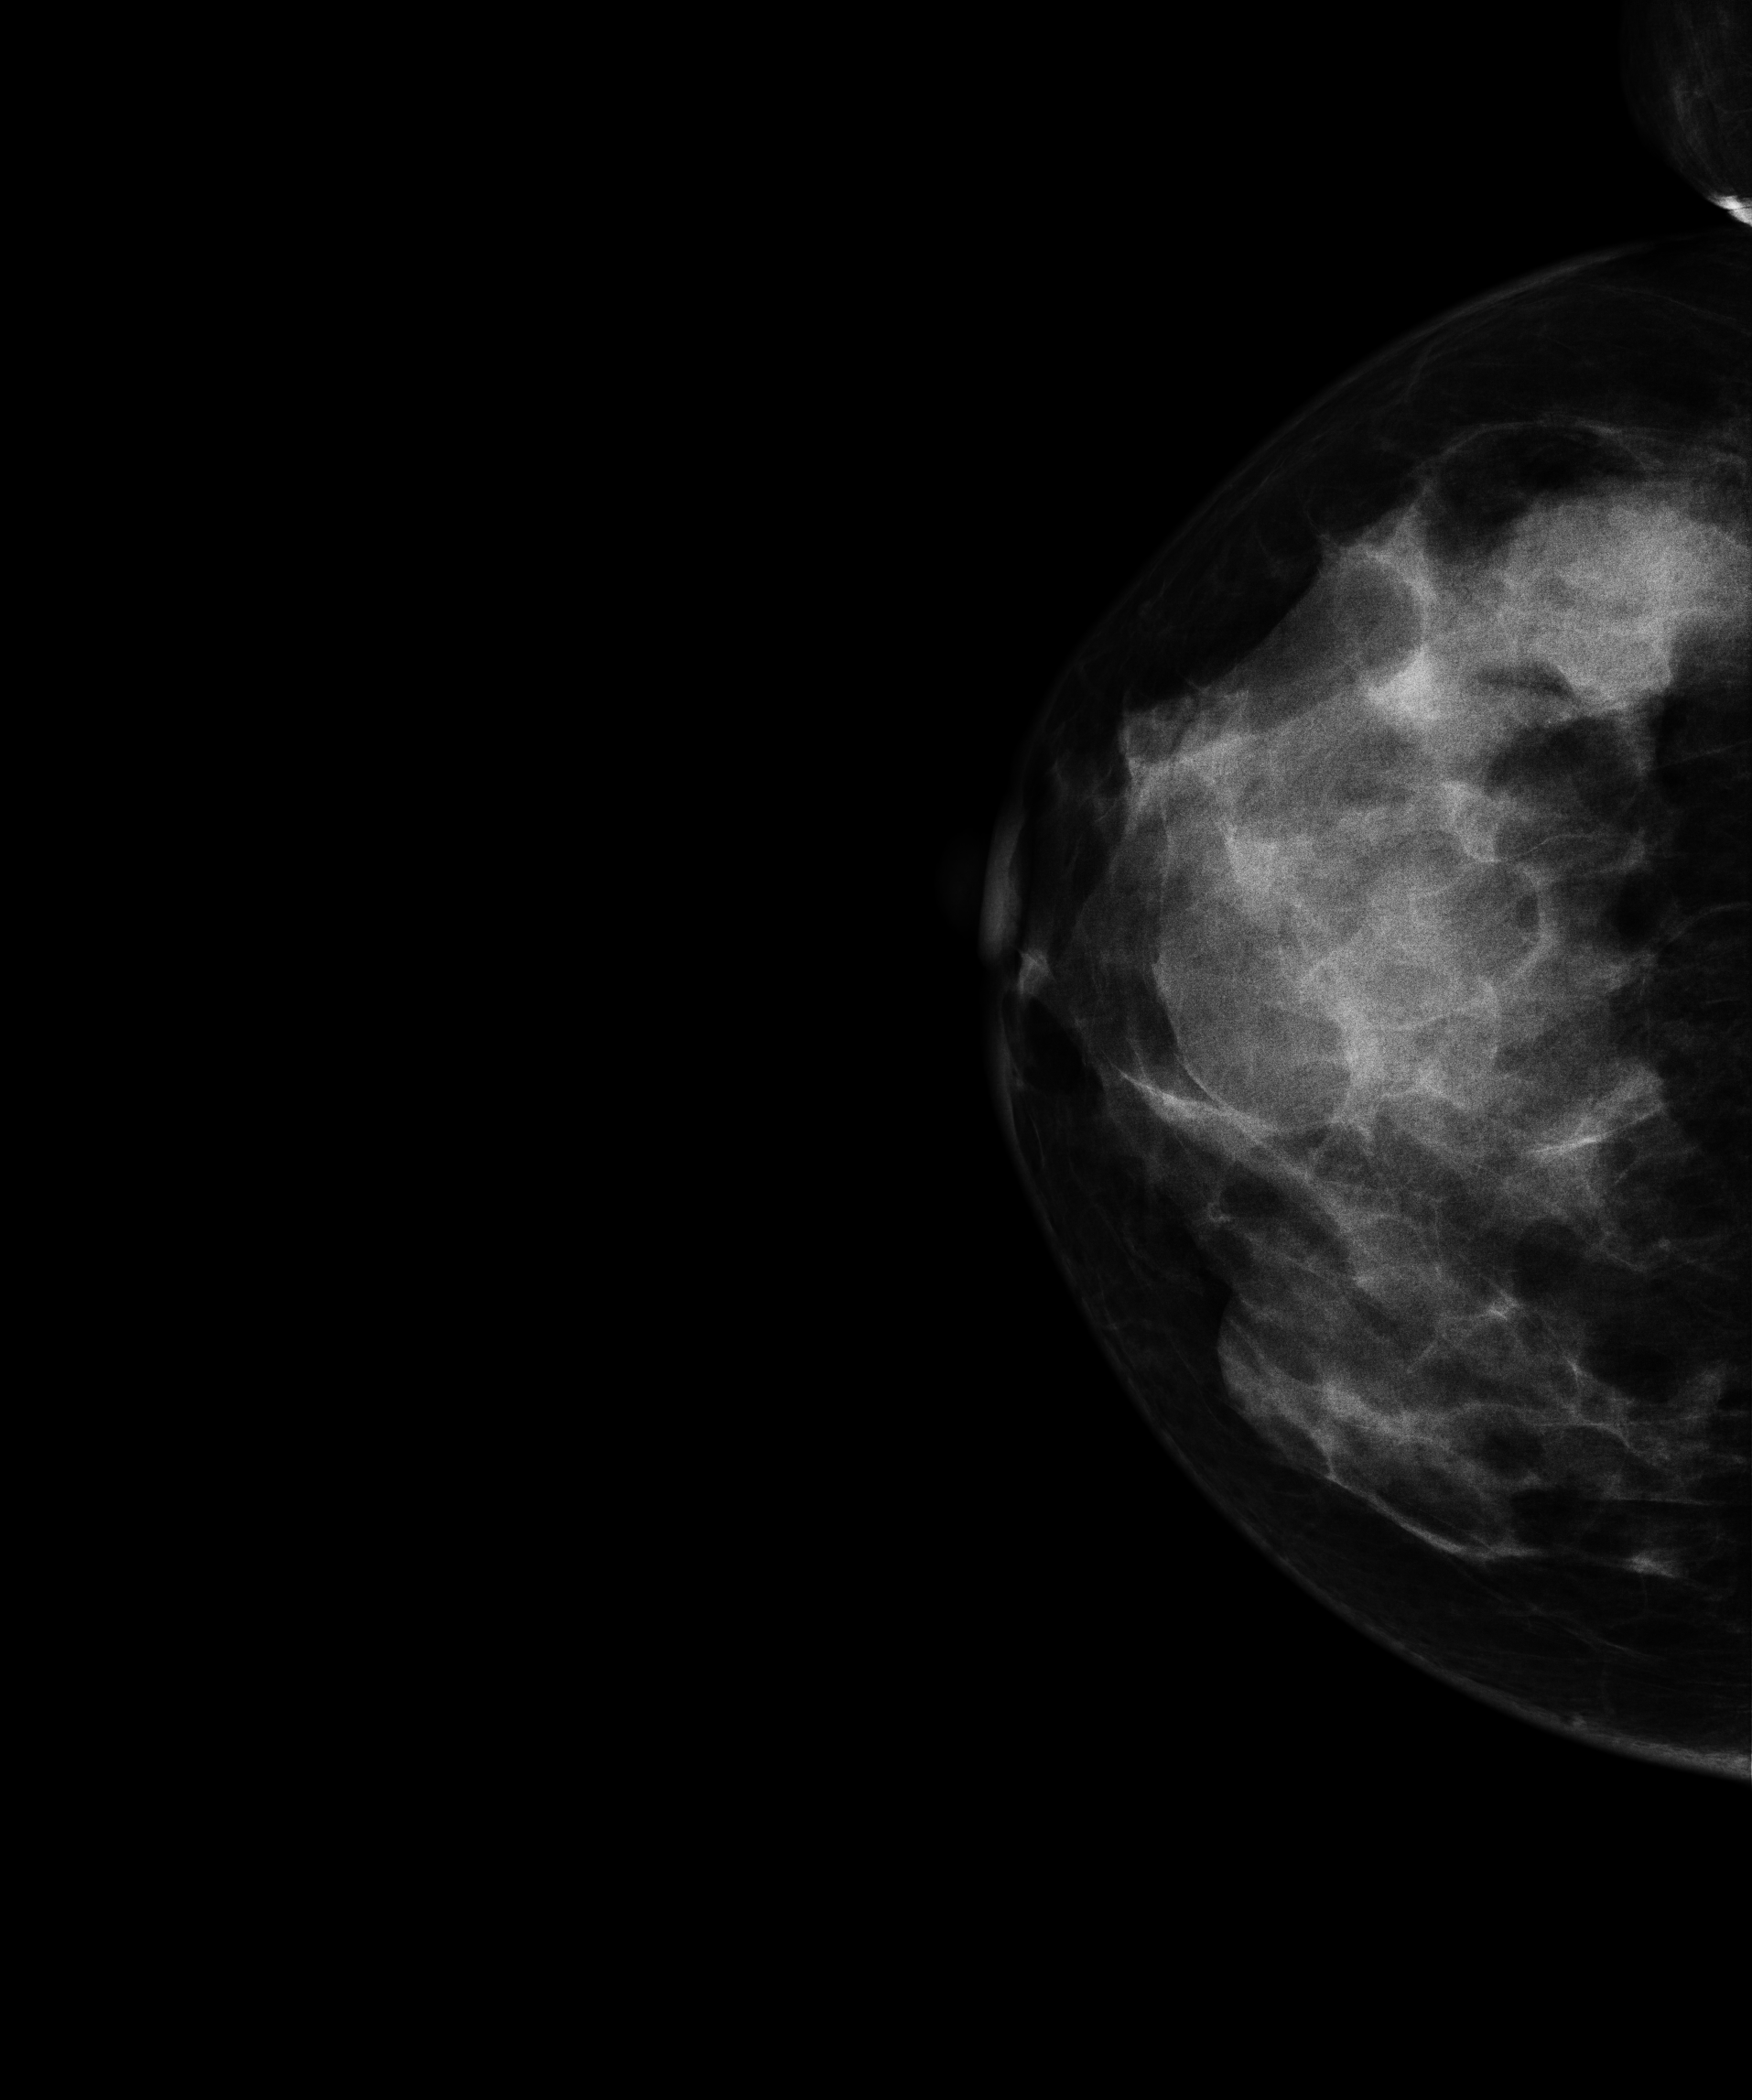
Digital mammography. Right breast, CC projection. 47-year-old patient.
Contralateral breast — no documented abnormality on this side.